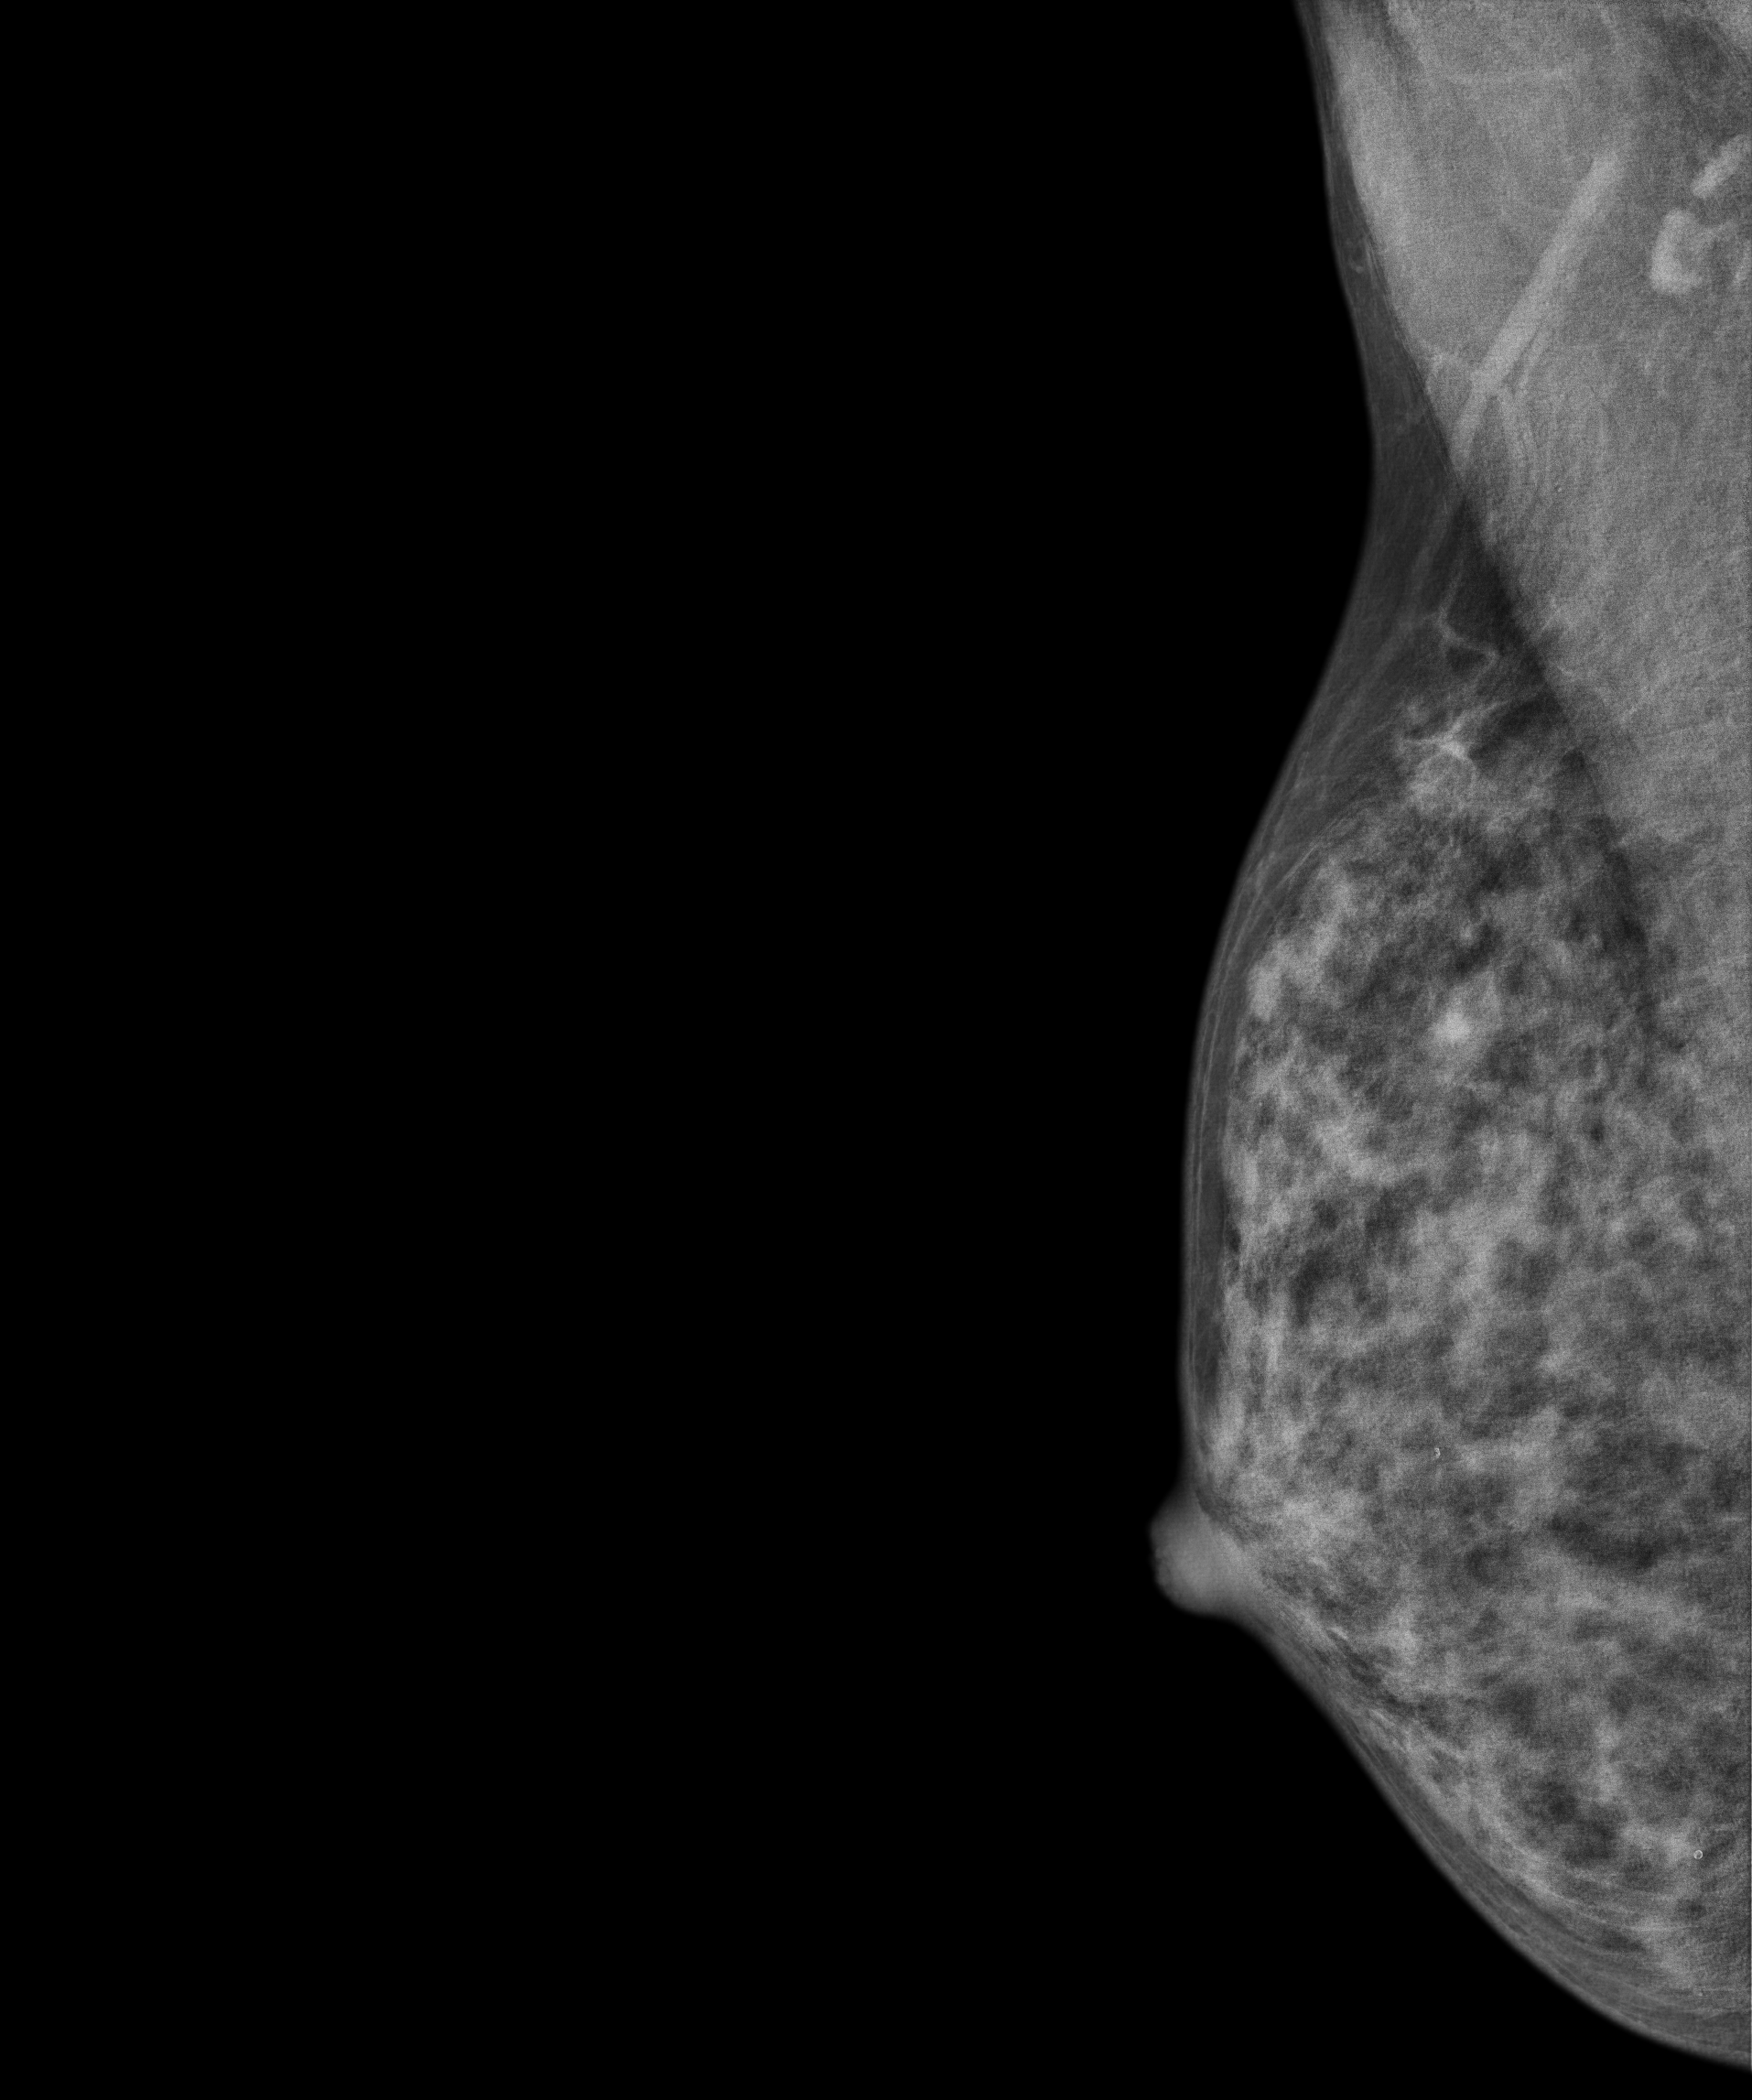
Right-breast mammogram, MLO. 44-year-old patient.
Contralateral breast — no documented abnormality on this side.